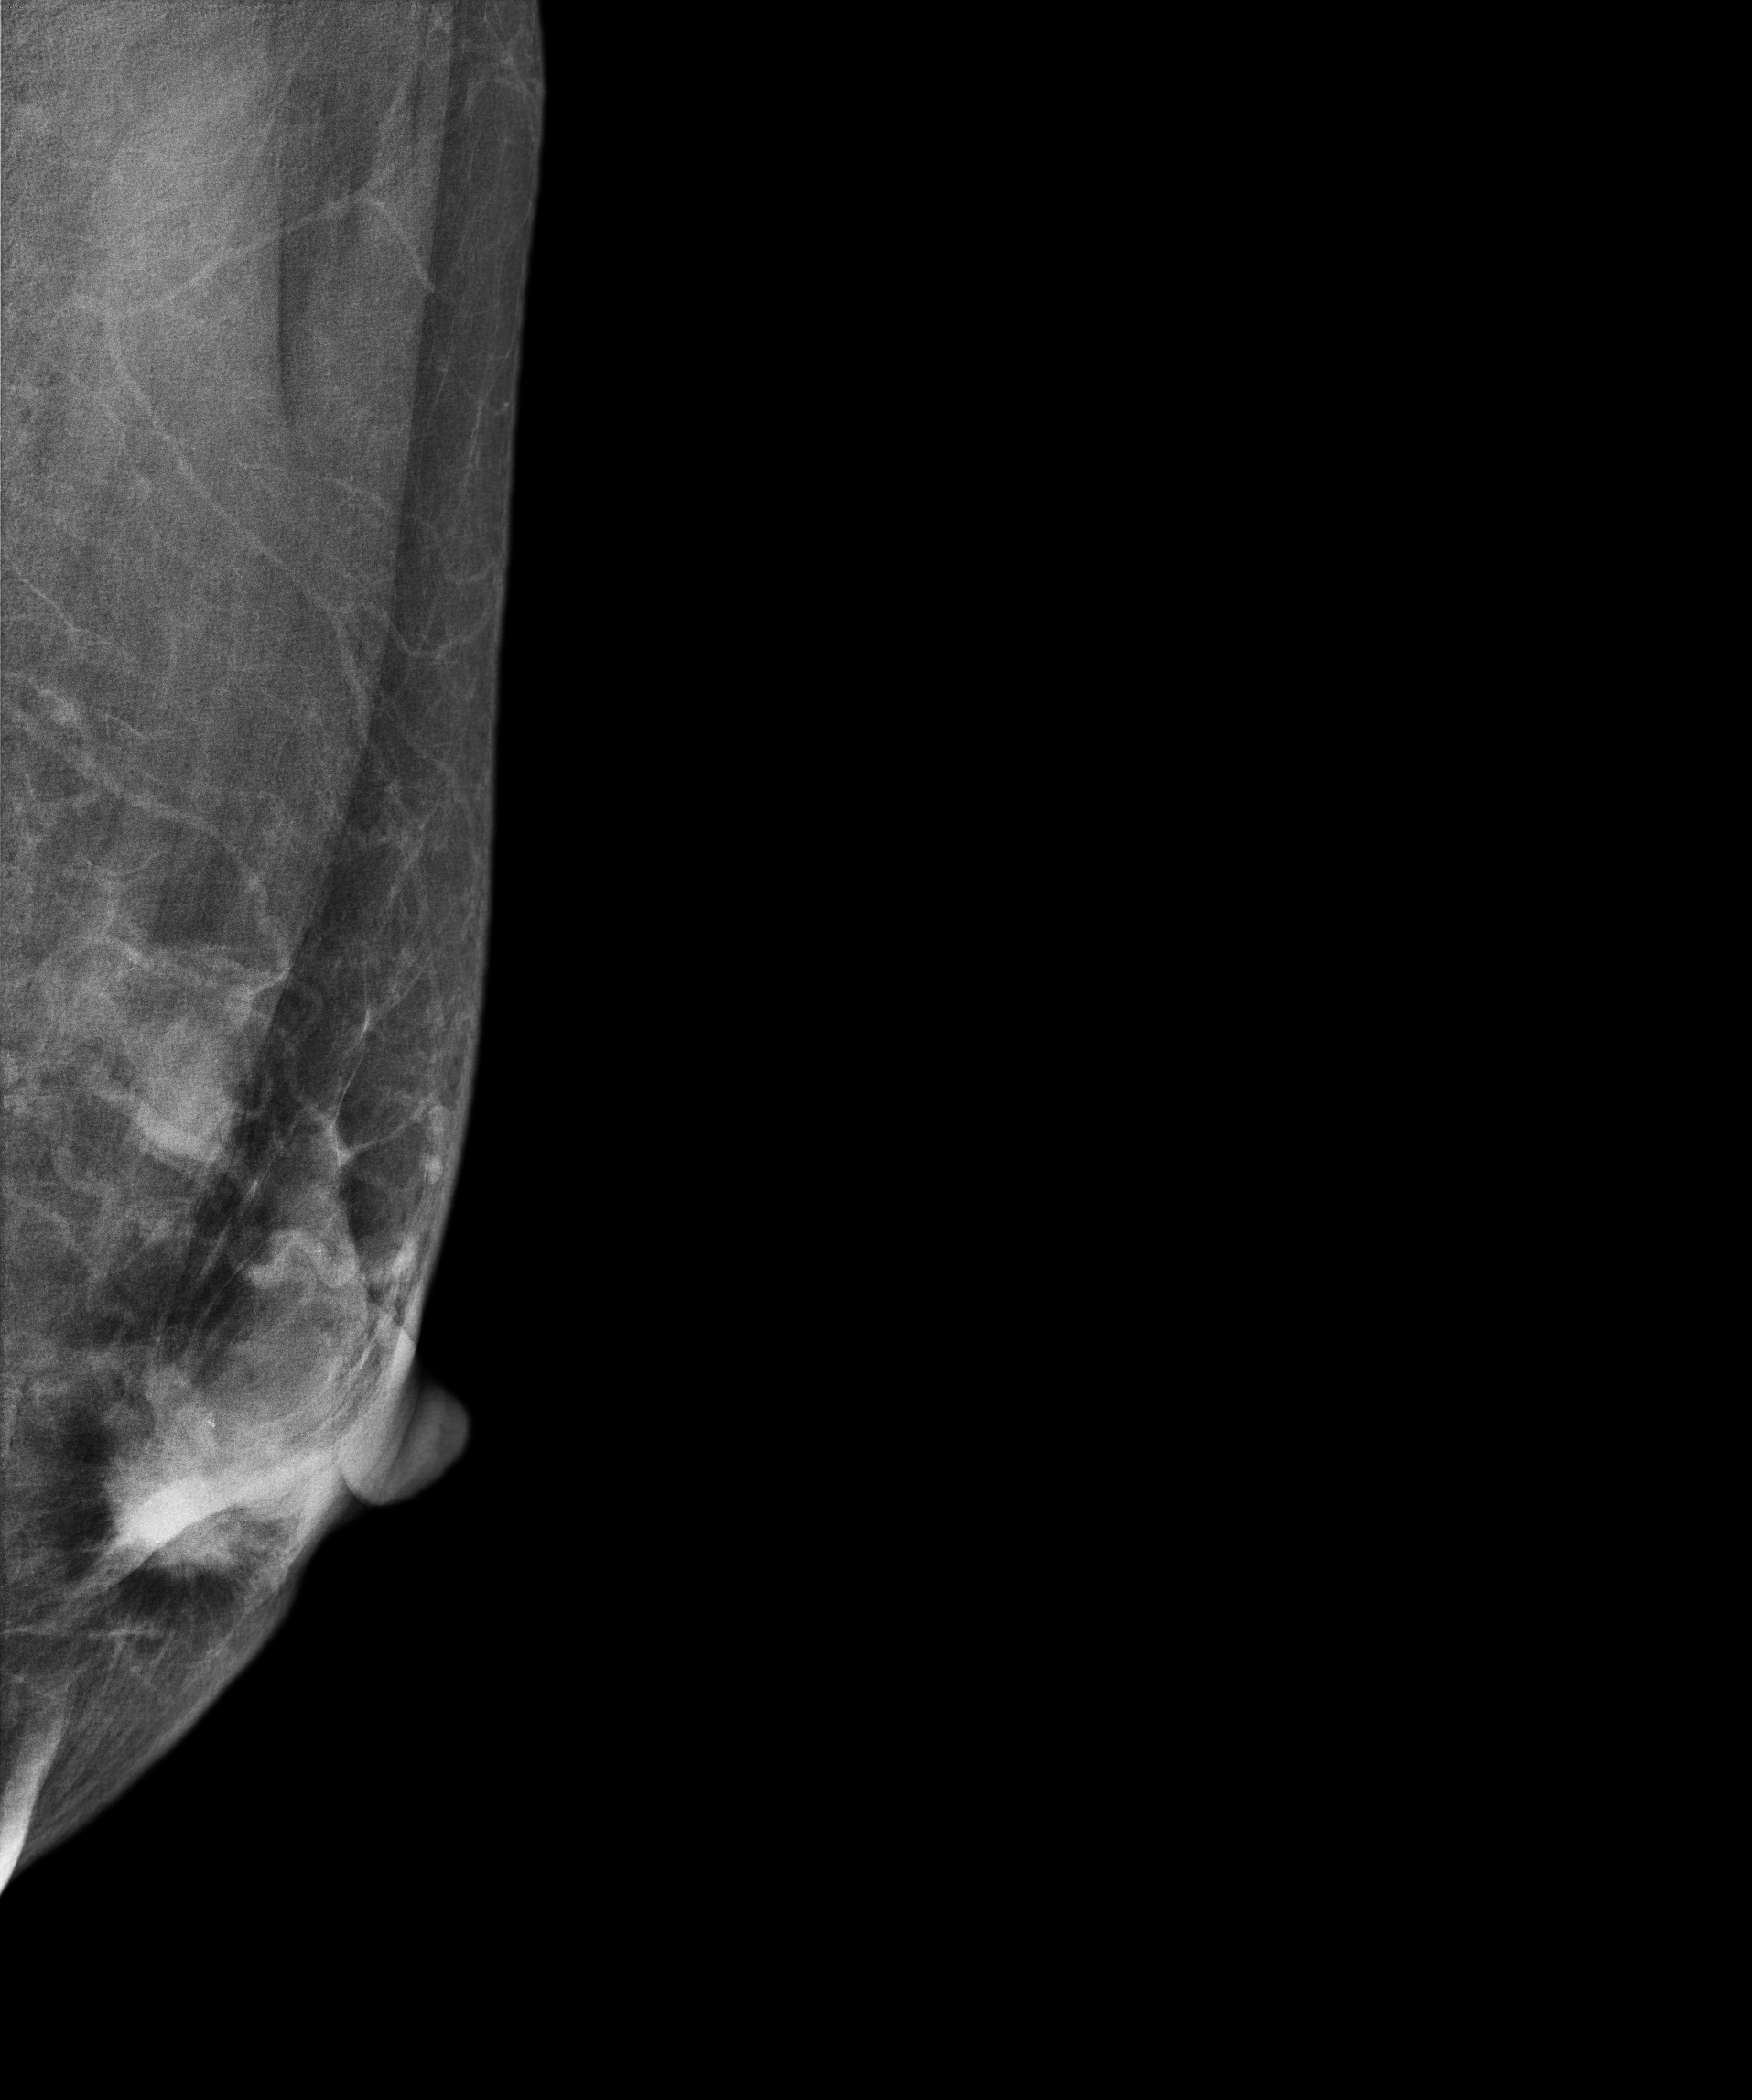
MLO mammogram of the left breast. 53 y/o patient.
This breast has a mass and calcifications, pathology-confirmed malignant.